Left-breast mammogram, CC. 42-year-old patient.
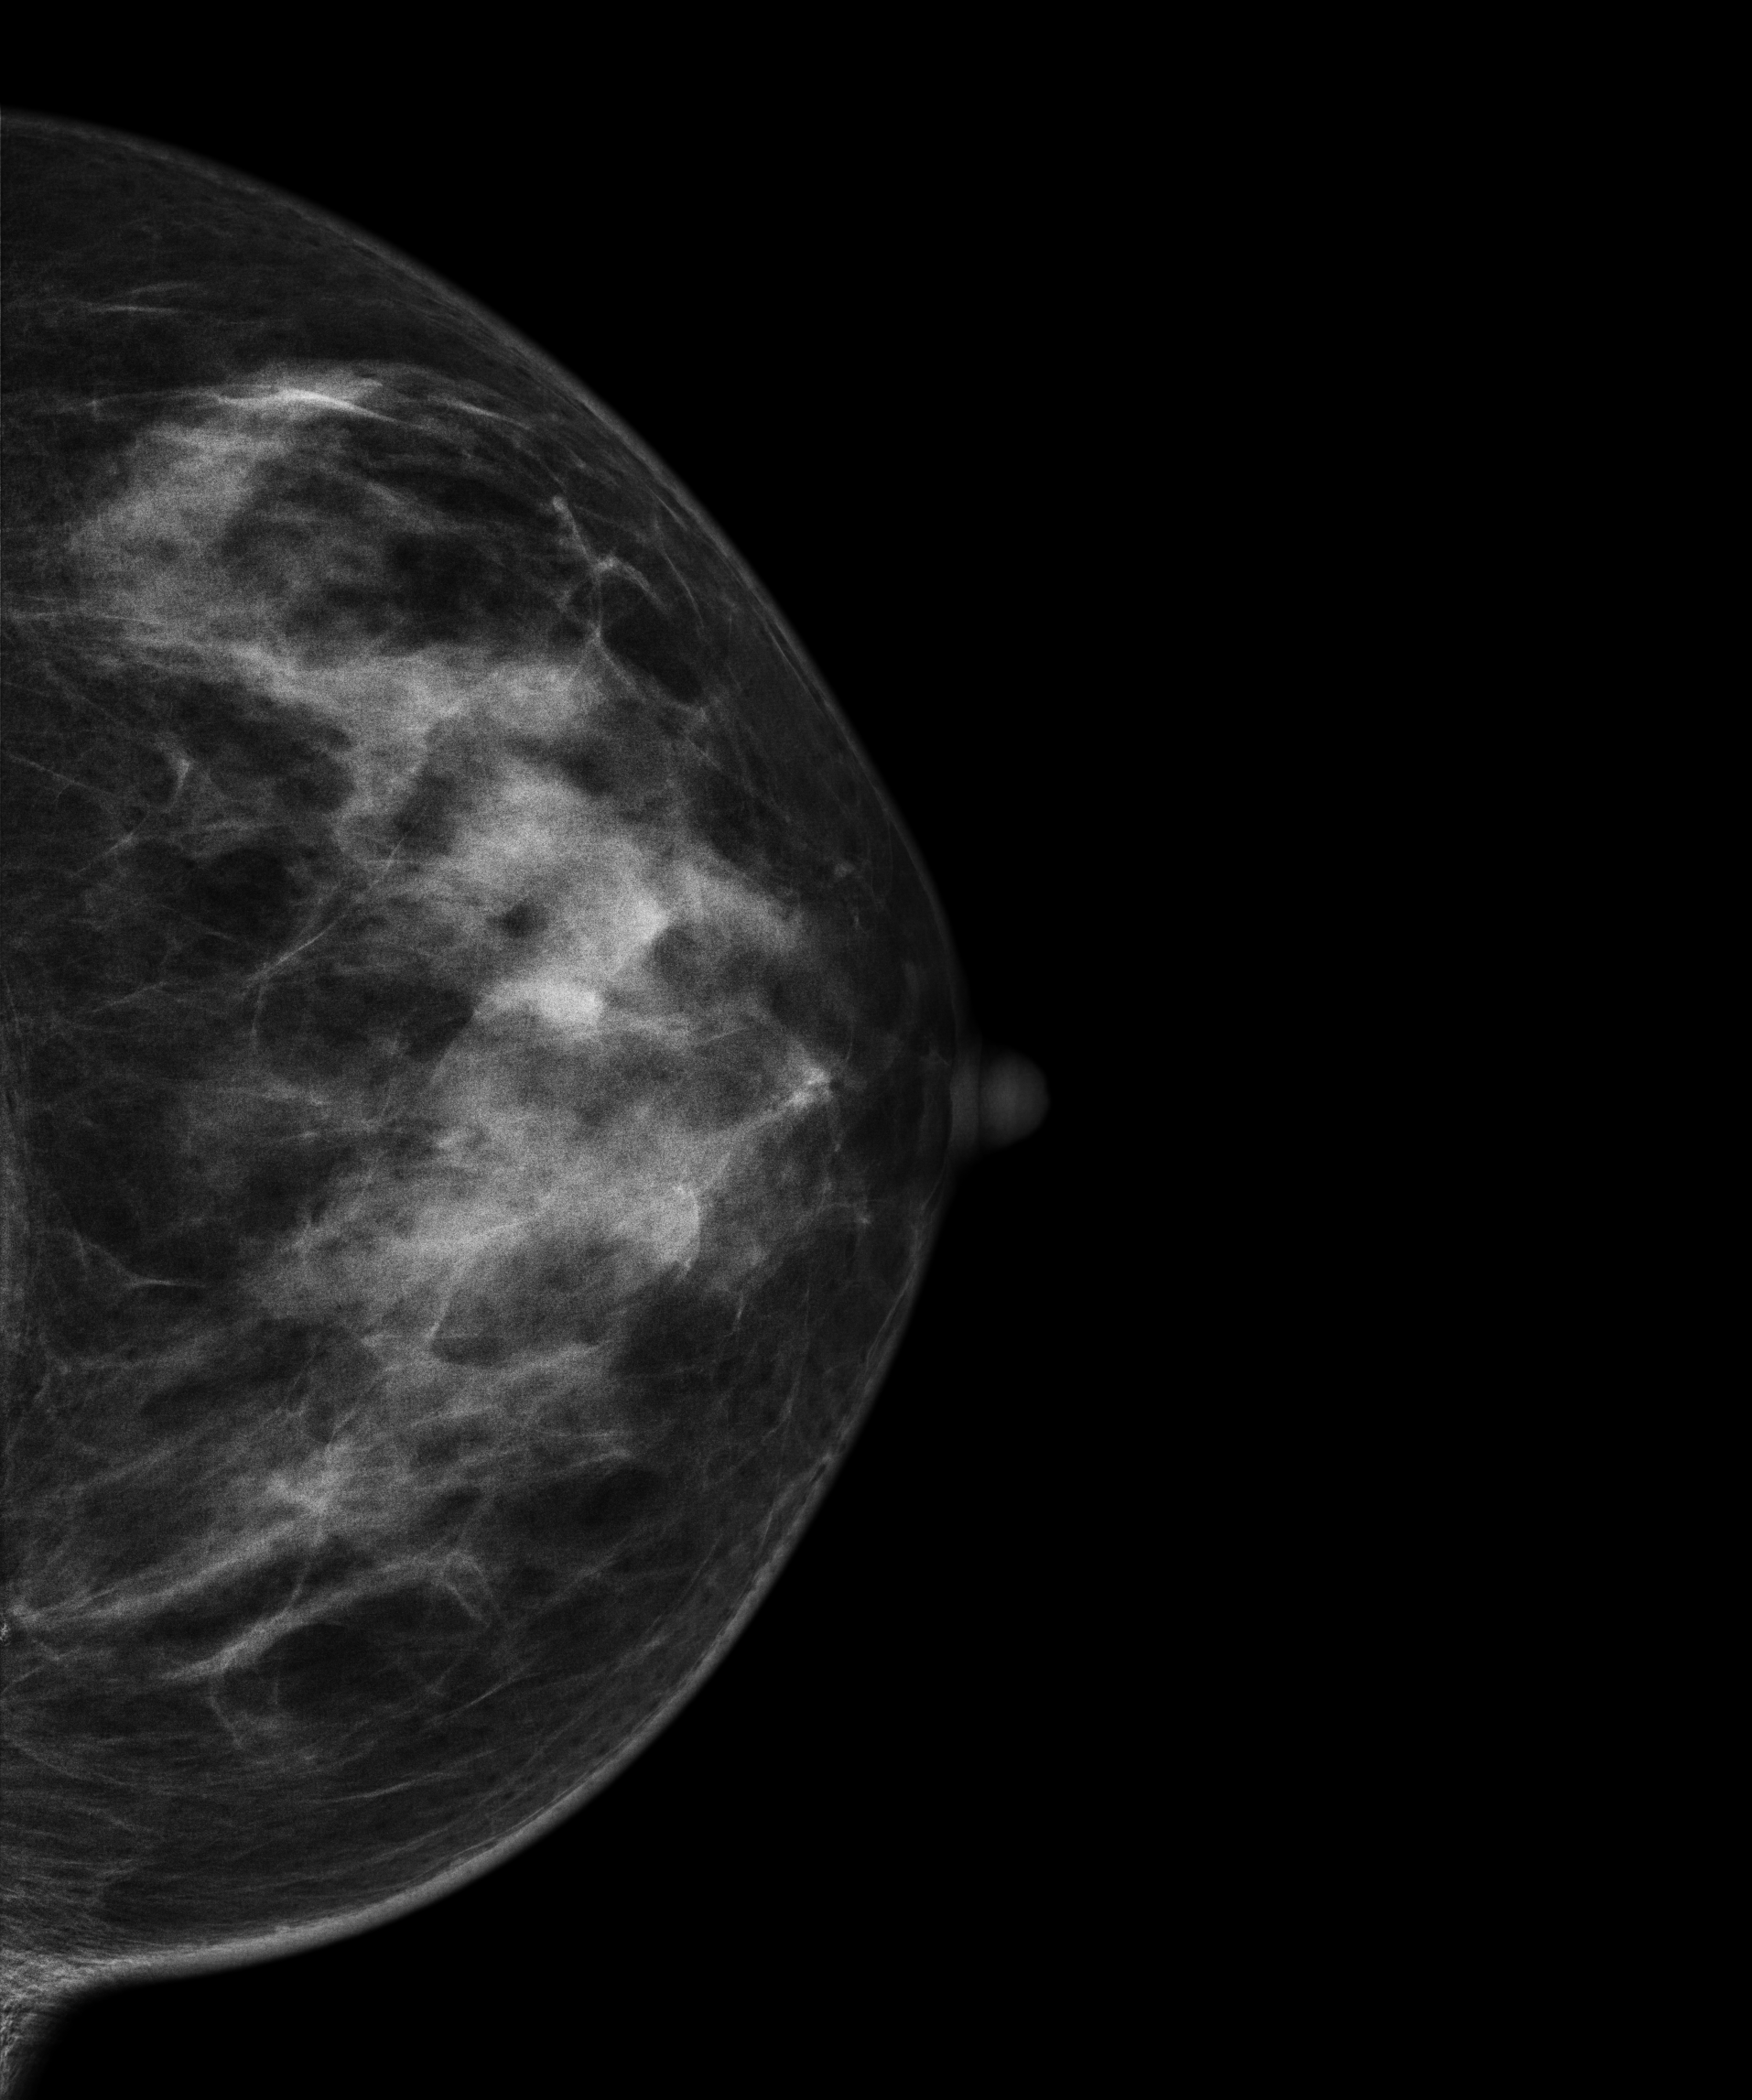
Contralateral breast — no documented abnormality on this side.